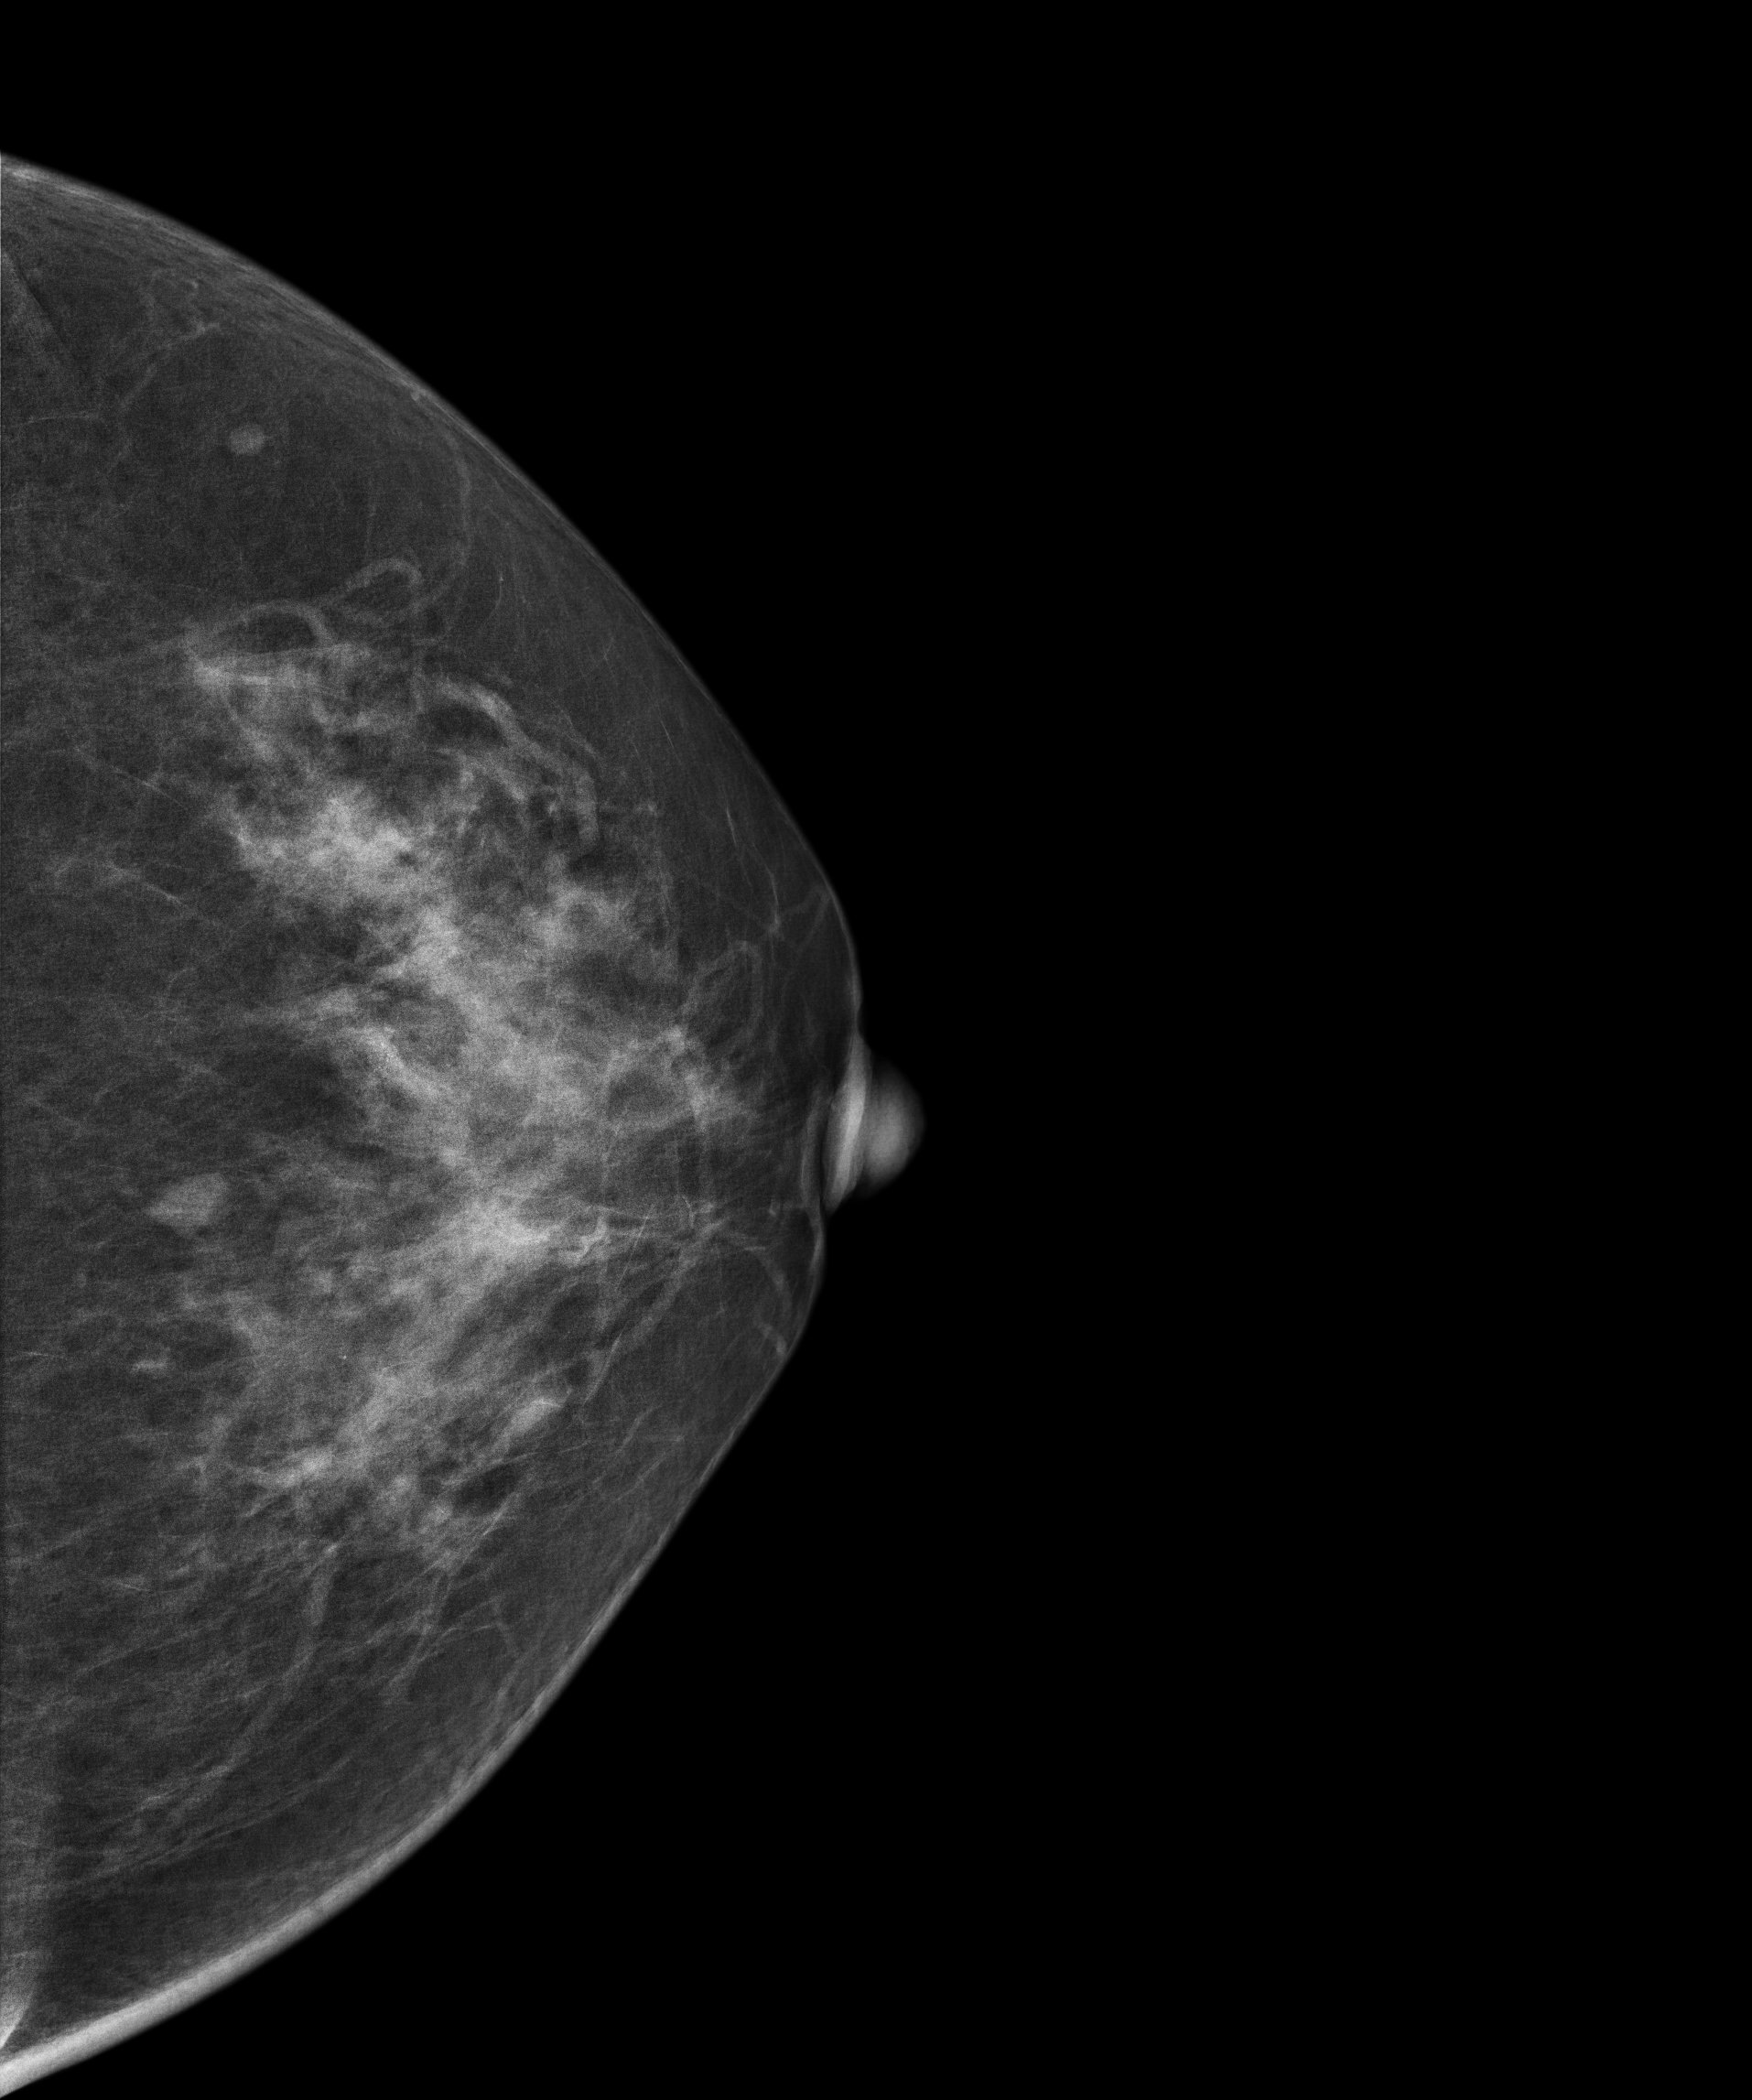
Mammogram, left breast, cranio-caudal view. Patient age 51.
Contralateral breast — no documented abnormality on this side.